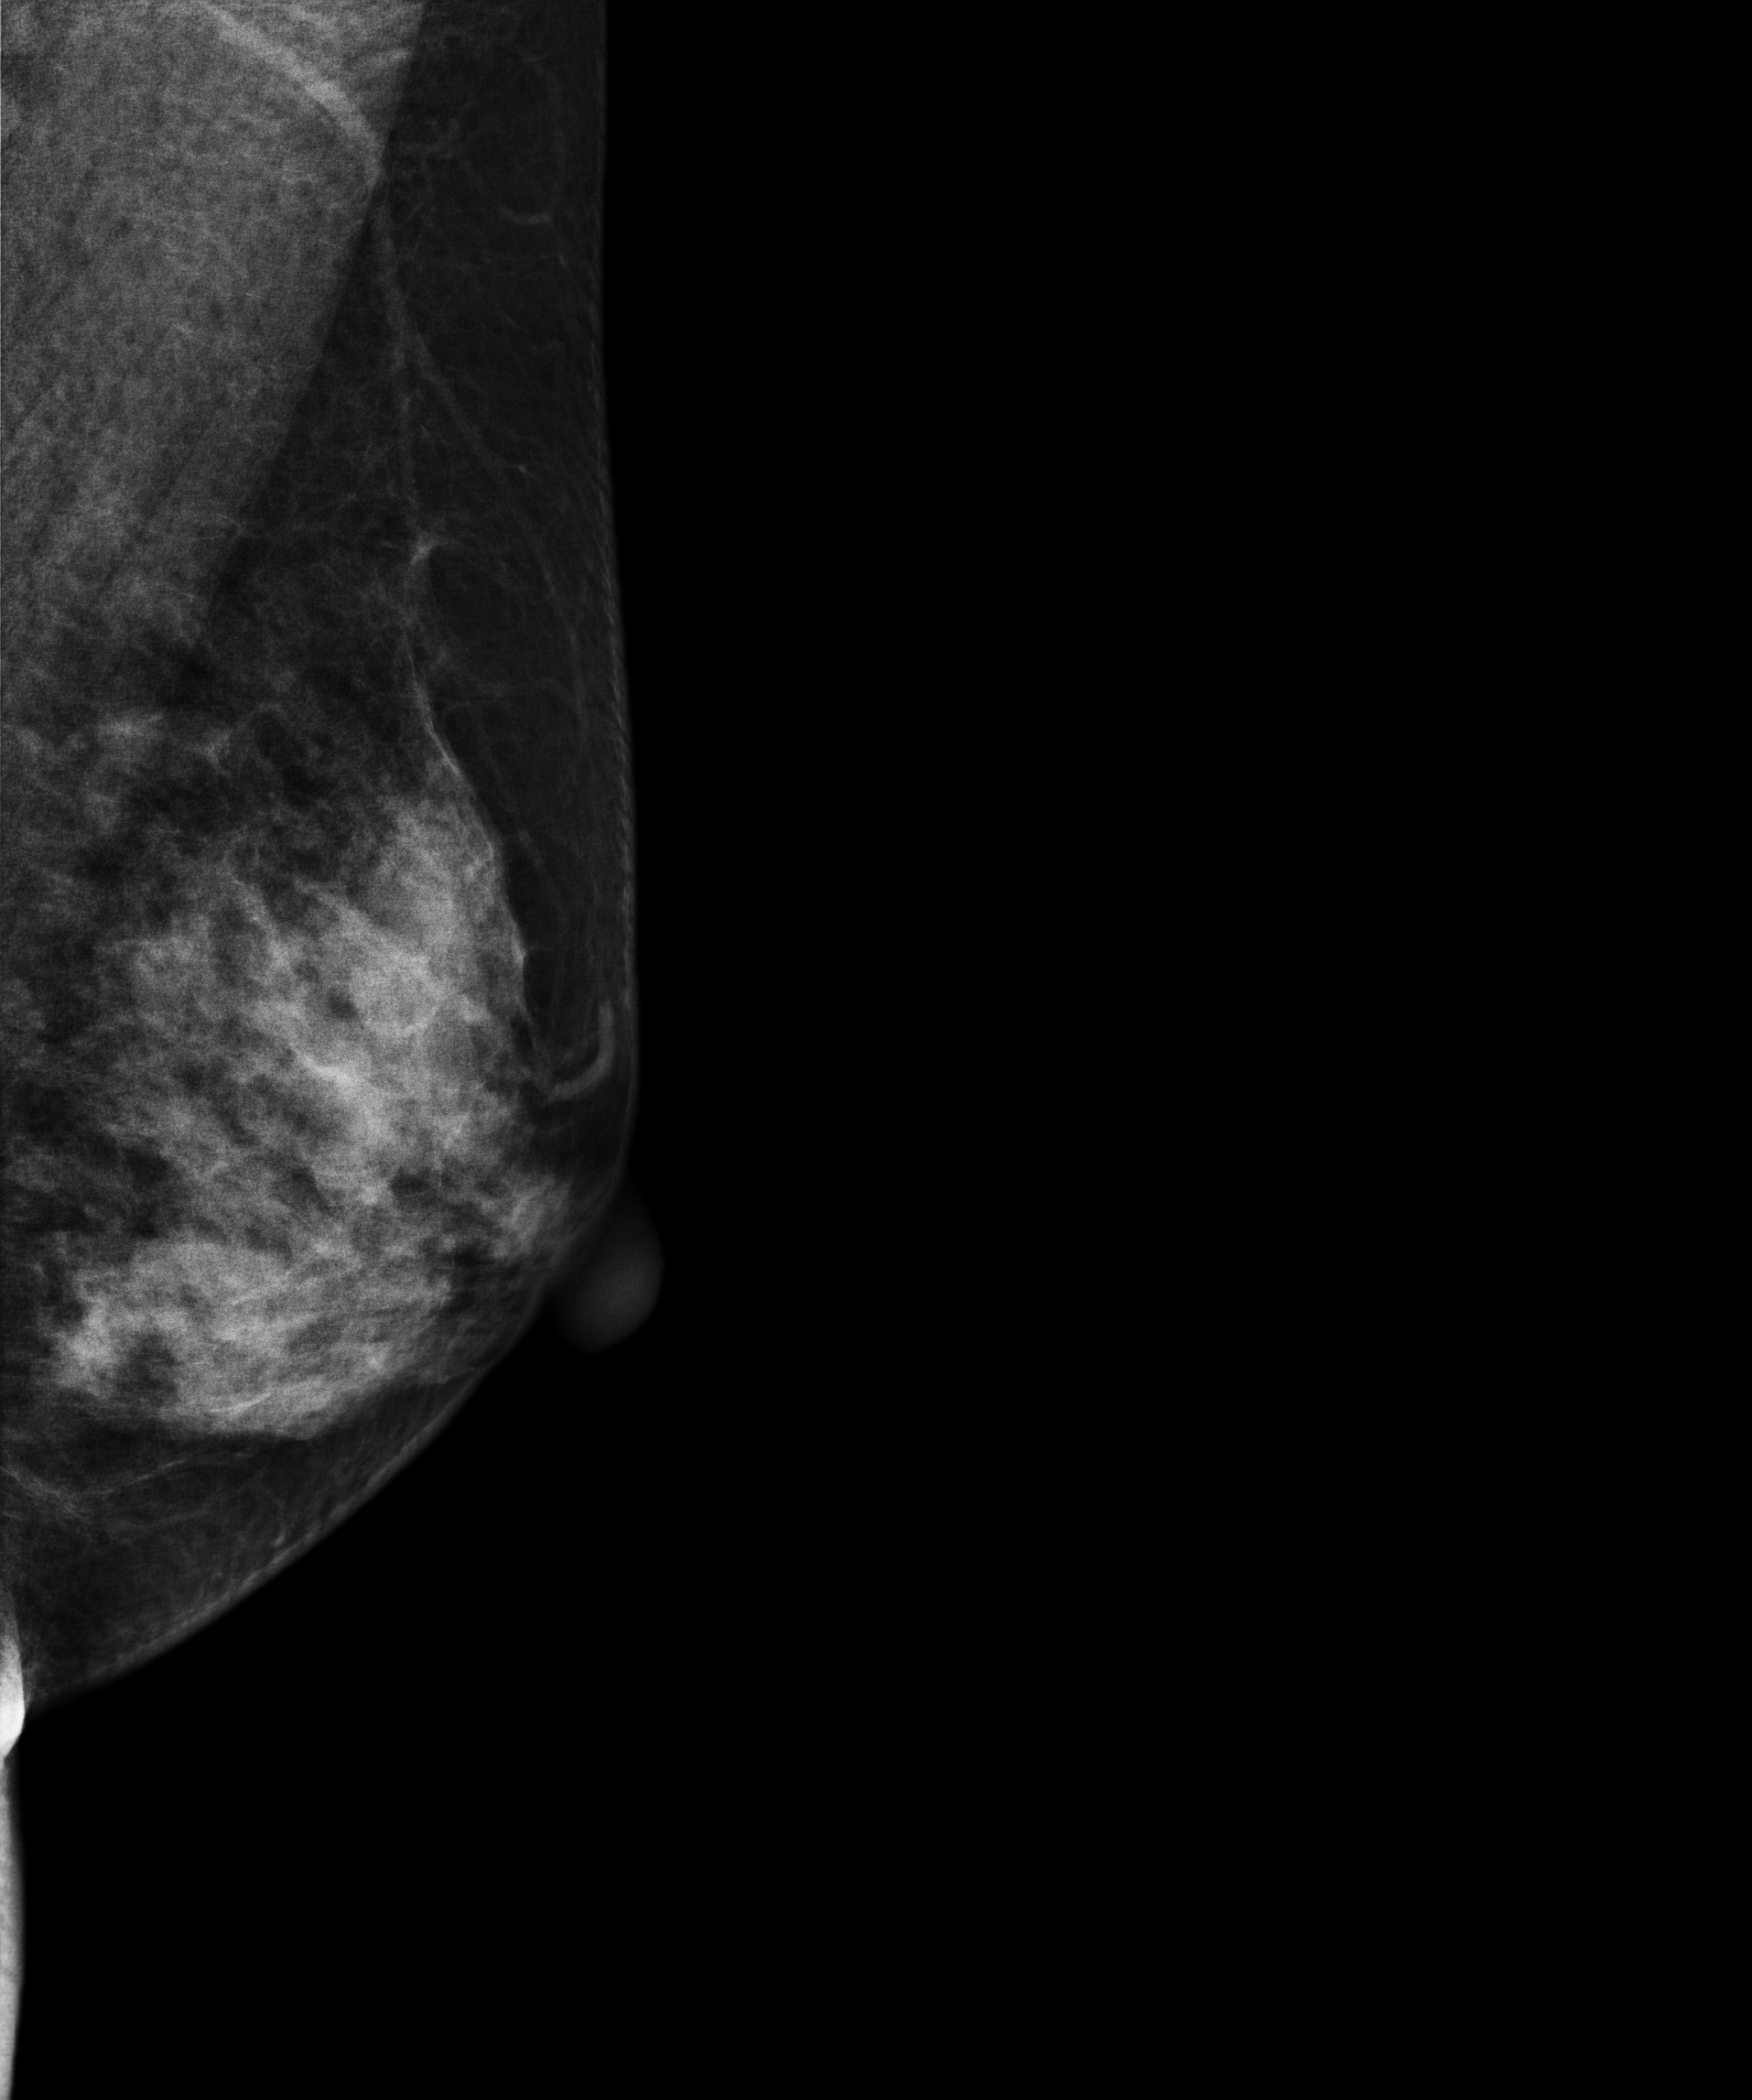
Medio-lateral oblique mammogram of the left breast. 40 y/o patient.
Contralateral breast — no documented abnormality on this side.